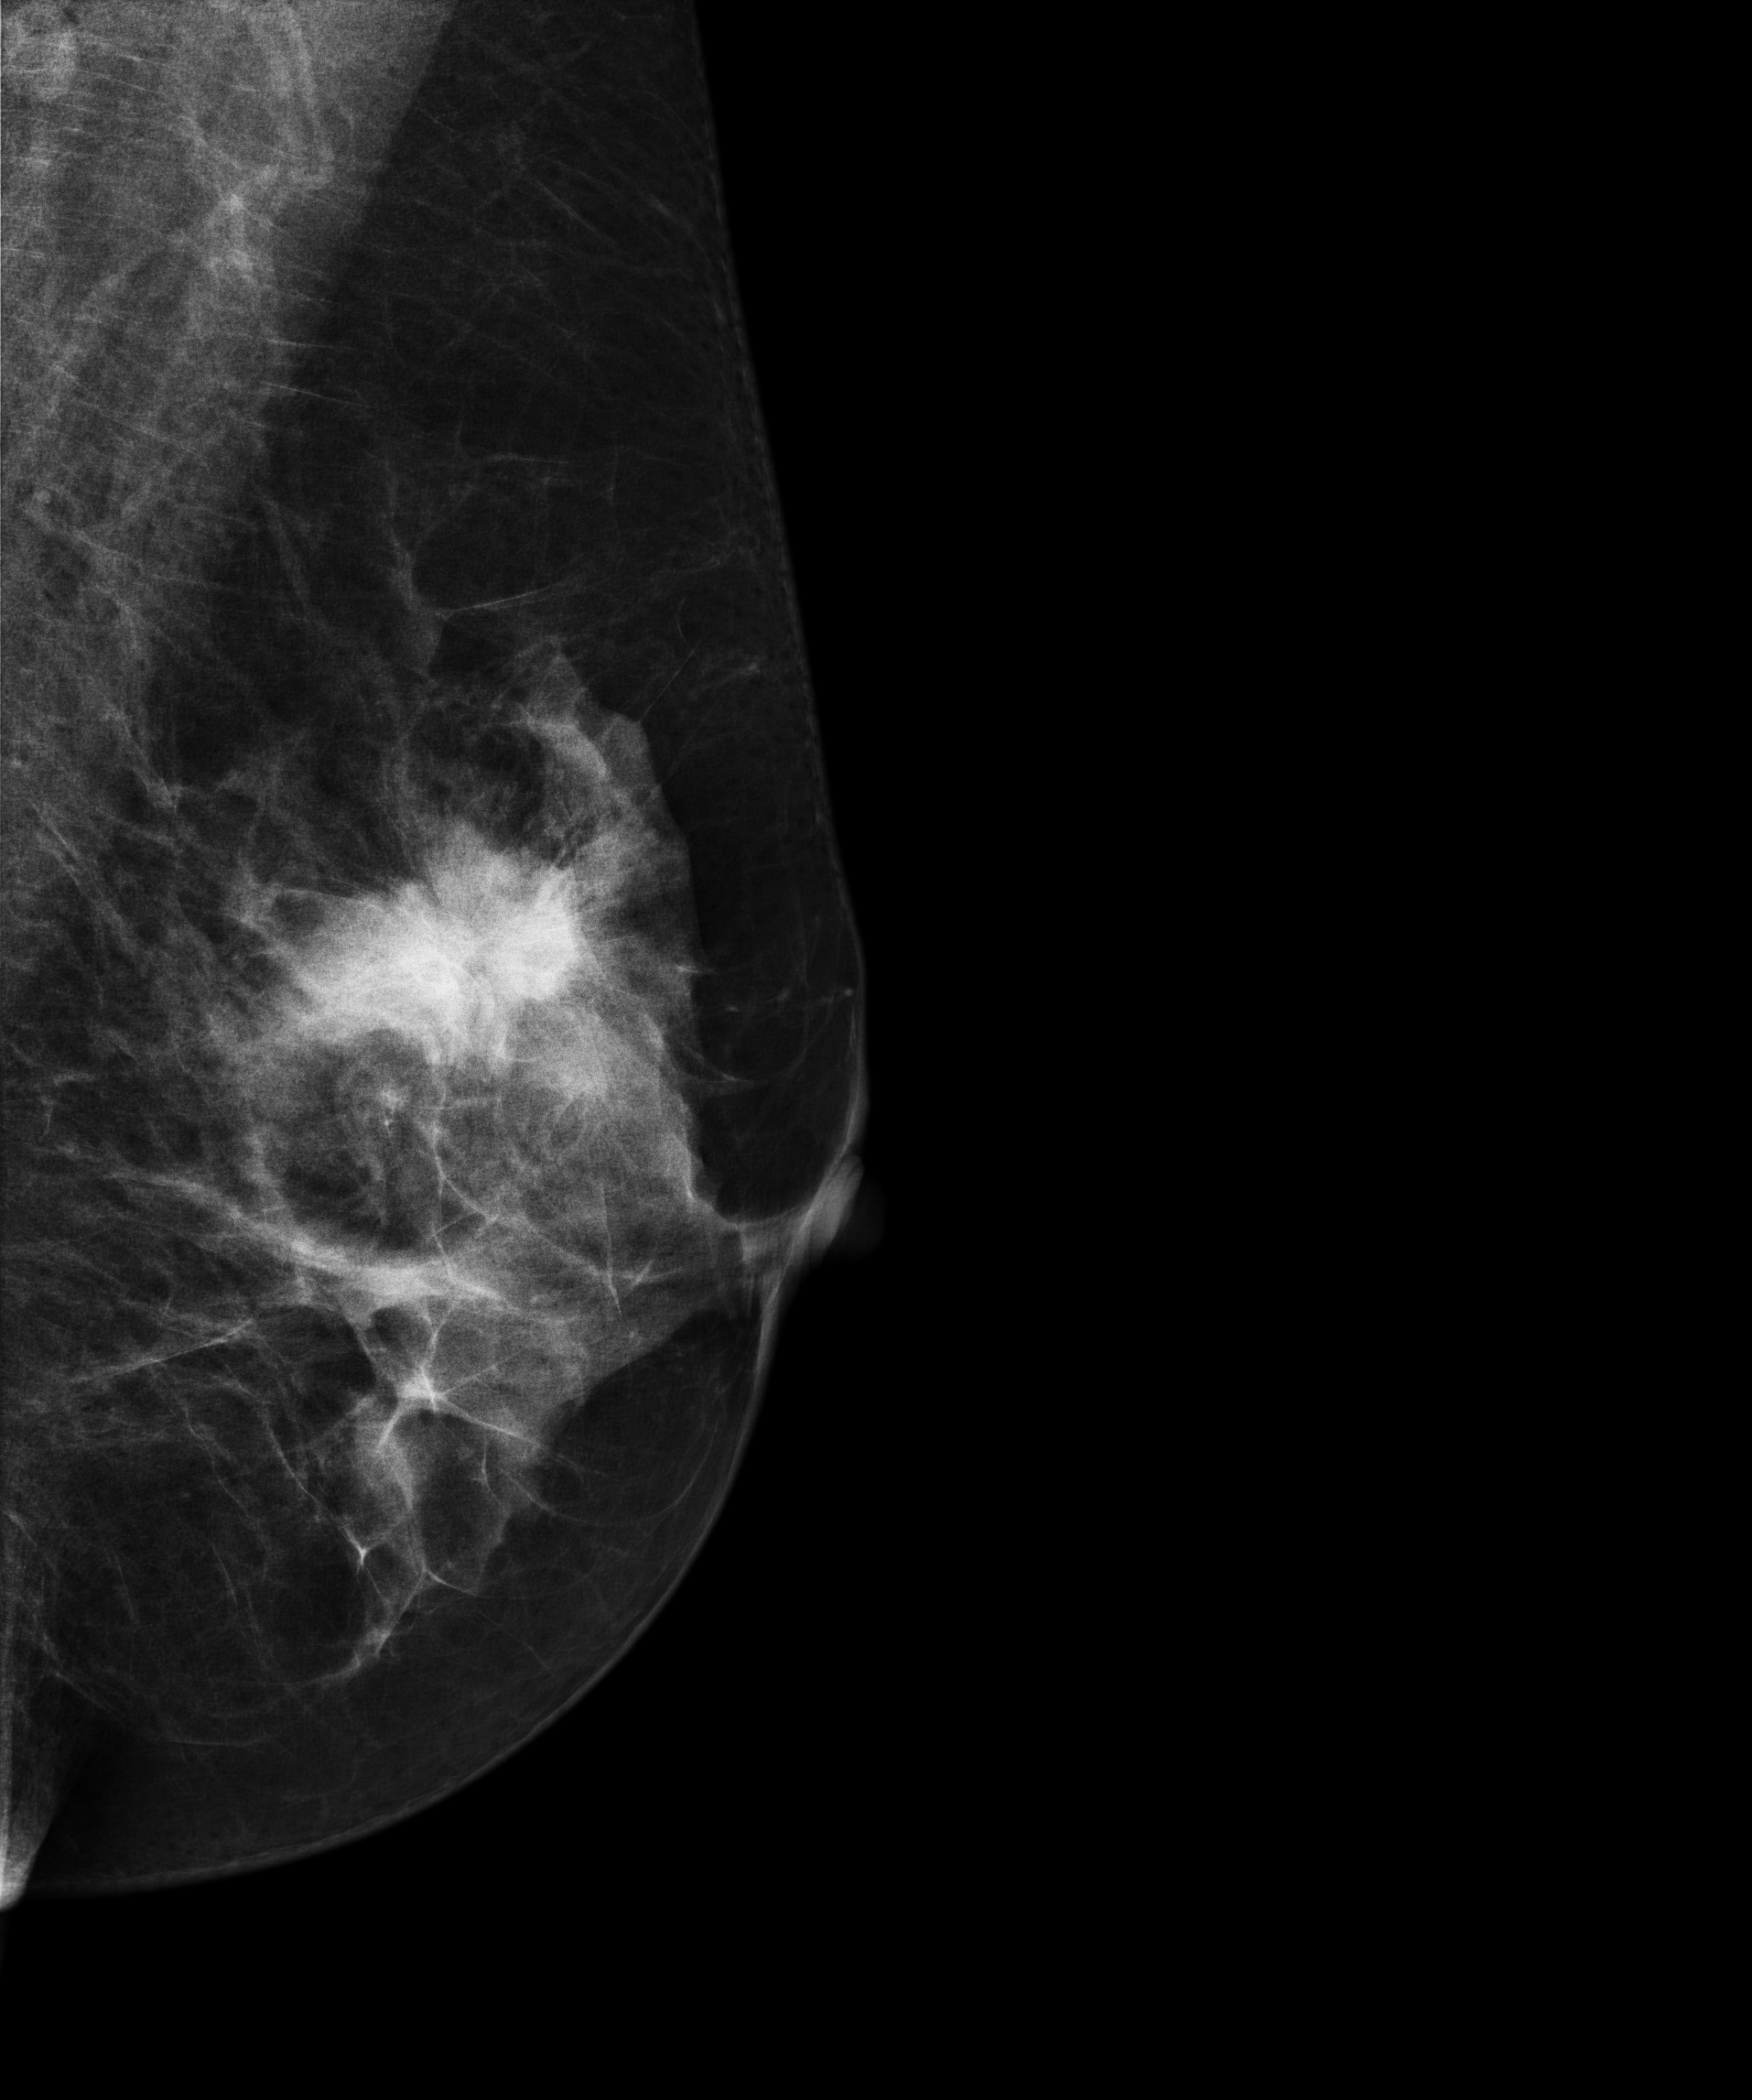
Mammogram — left MLO. 62-year-old patient.
This breast has a mass, biopsy-confirmed malignant.